Mammogram — right CC. 58-year-old patient.
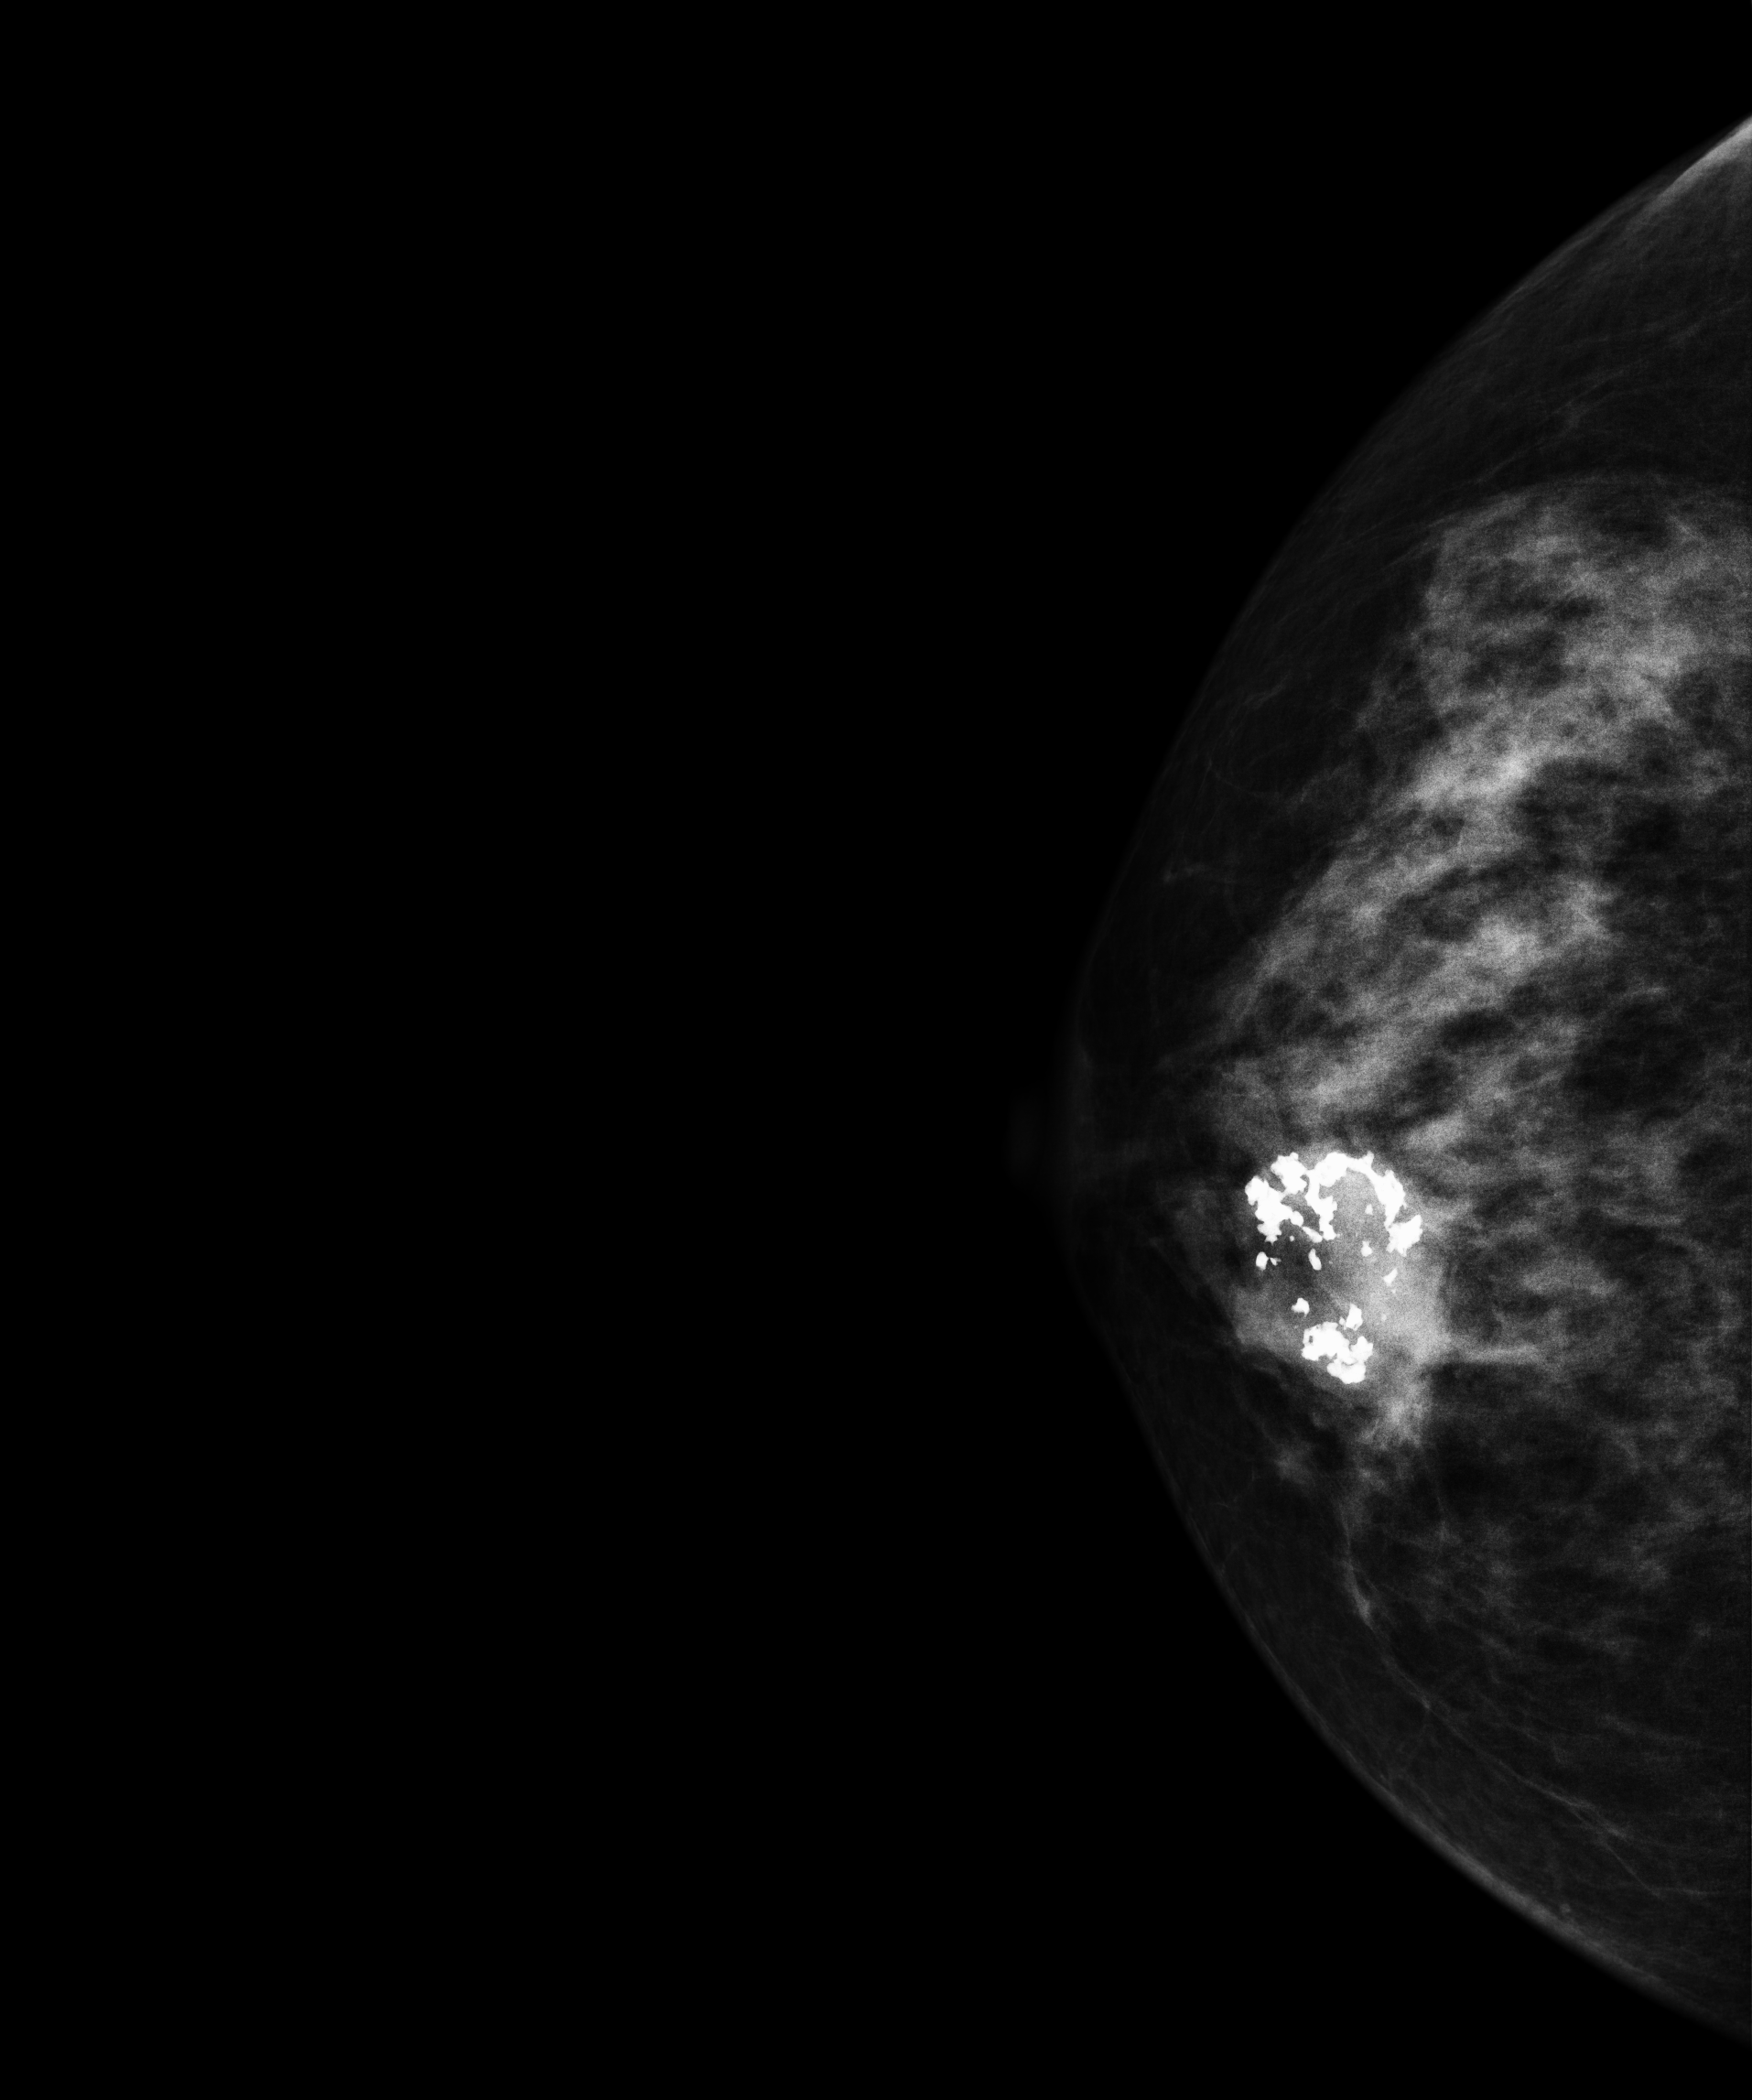
This breast has a mass and calcifications, biopsy-proven benign.